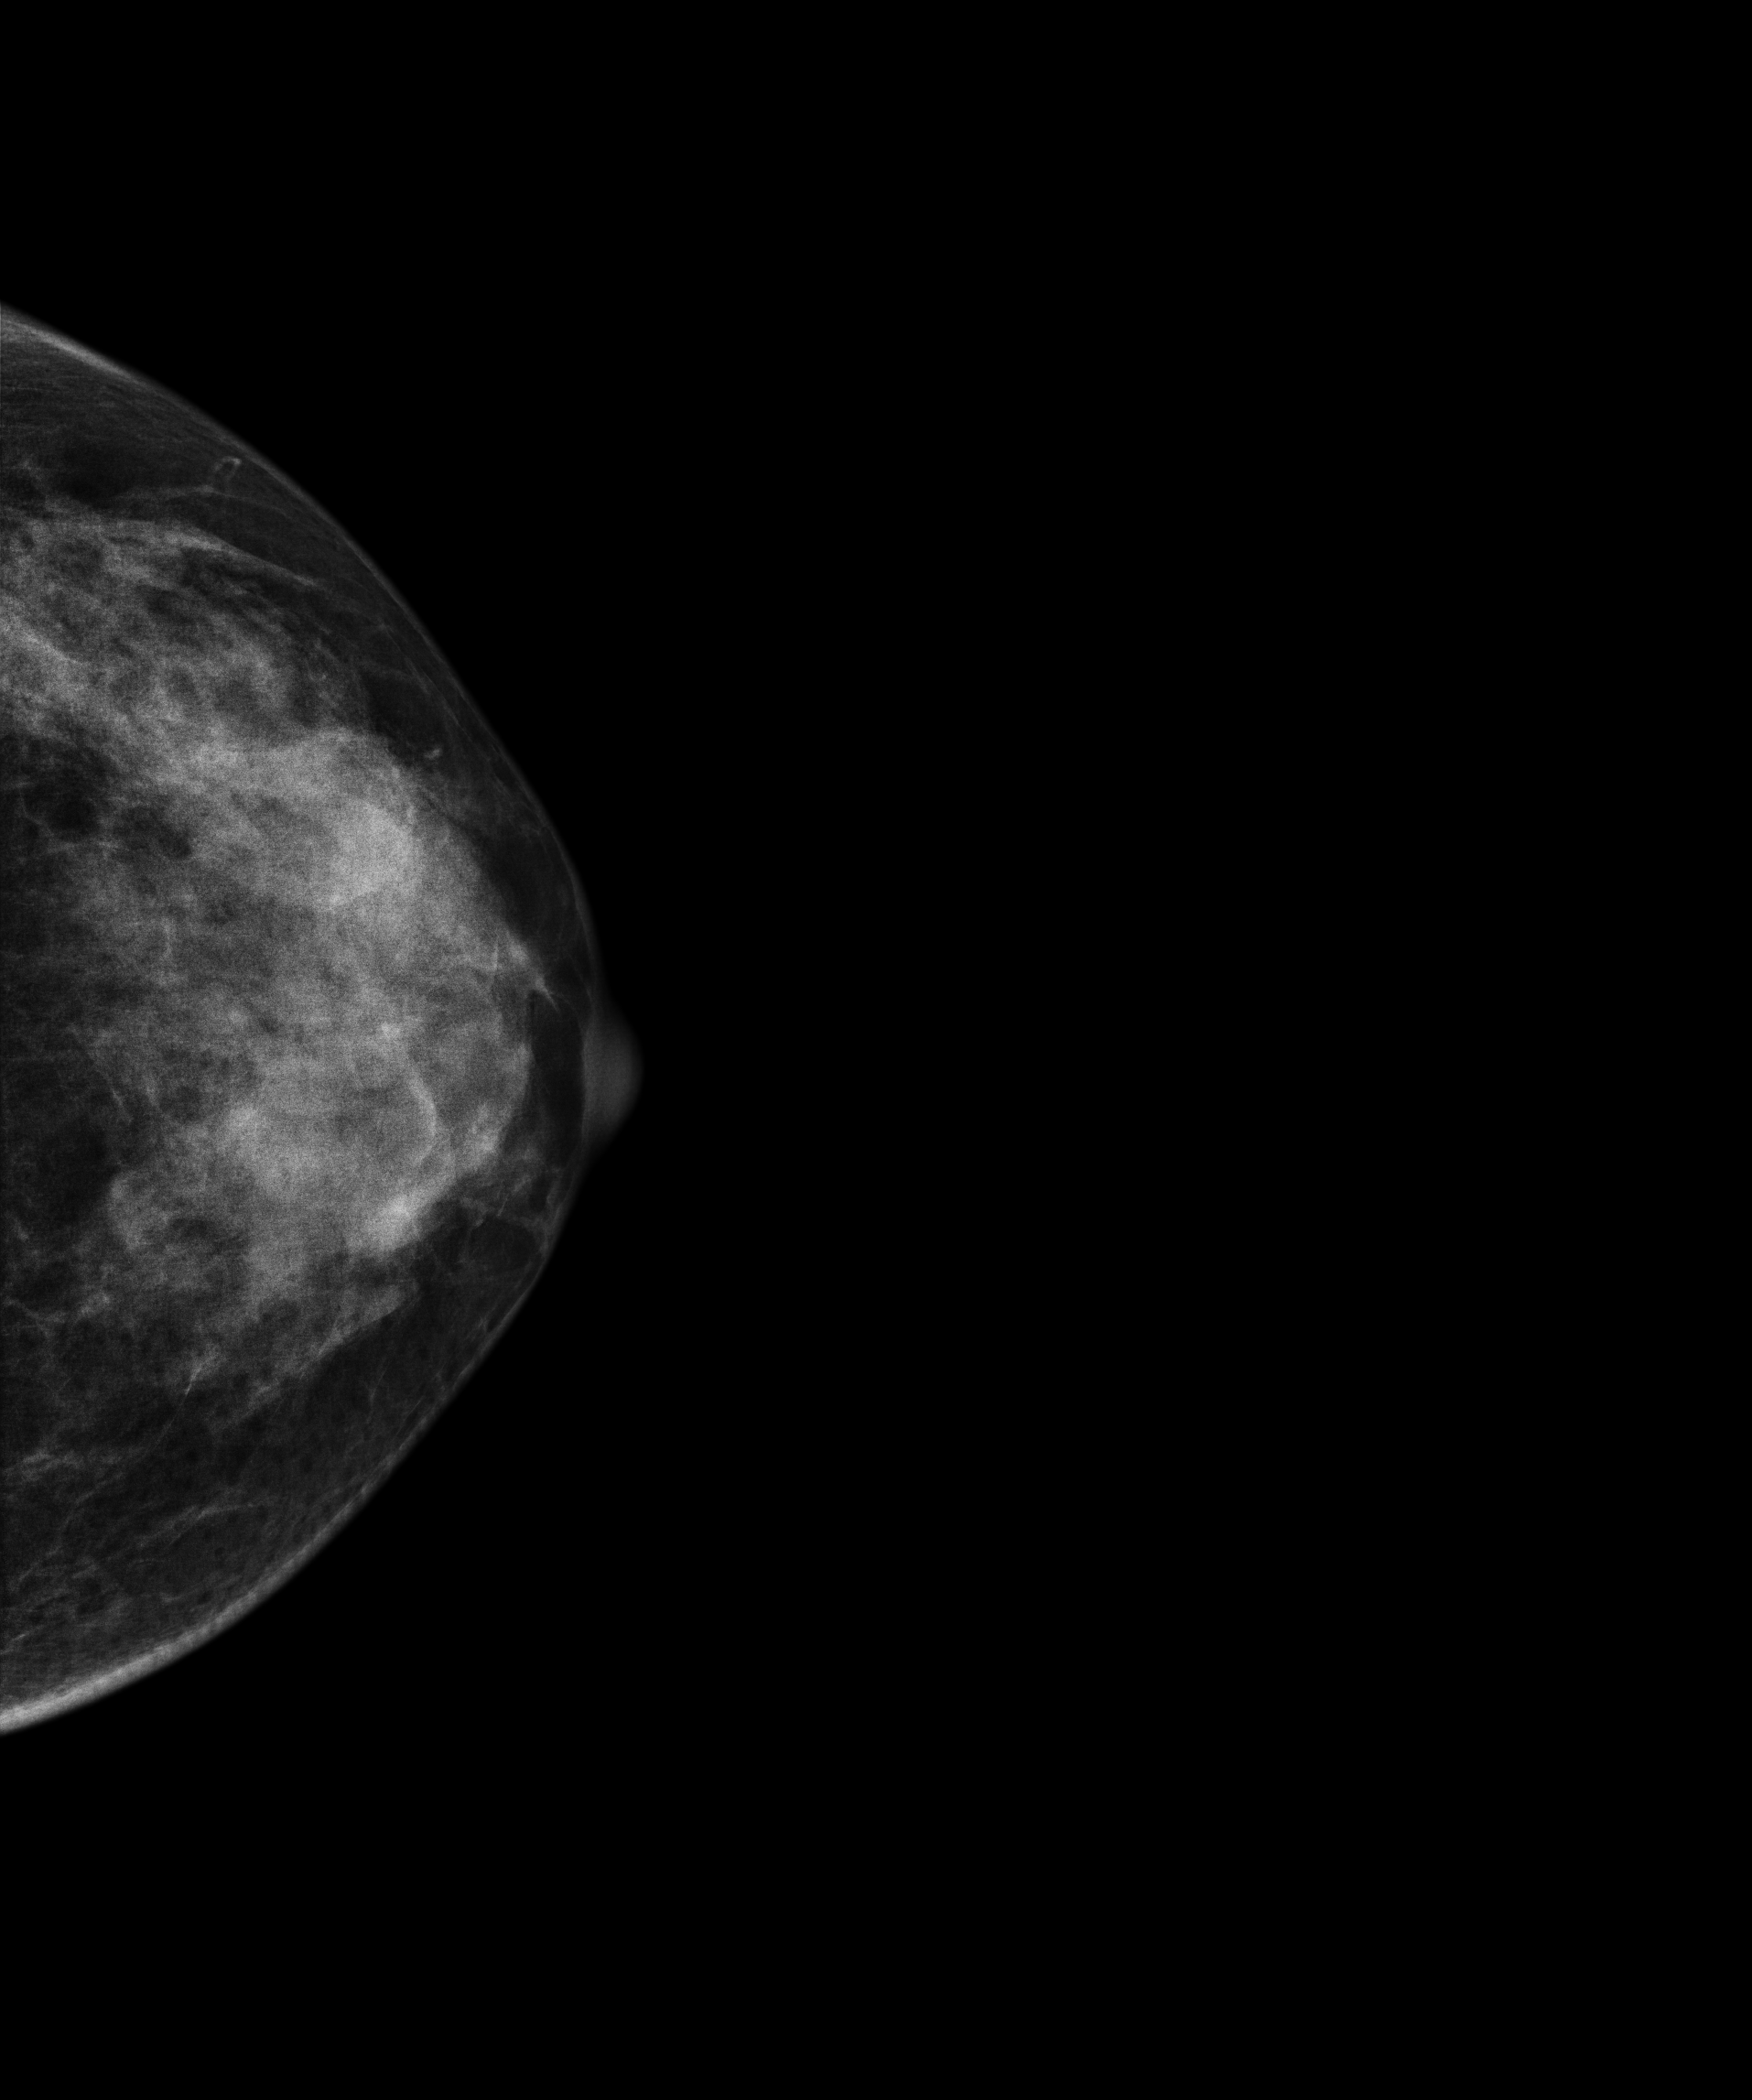
Left-breast mammogram, cranio-caudal. 41-year-old patient.
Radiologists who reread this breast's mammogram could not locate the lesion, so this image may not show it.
This breast has a mass, biopsy-proven malignant. Molecular subtype: triple-negative.